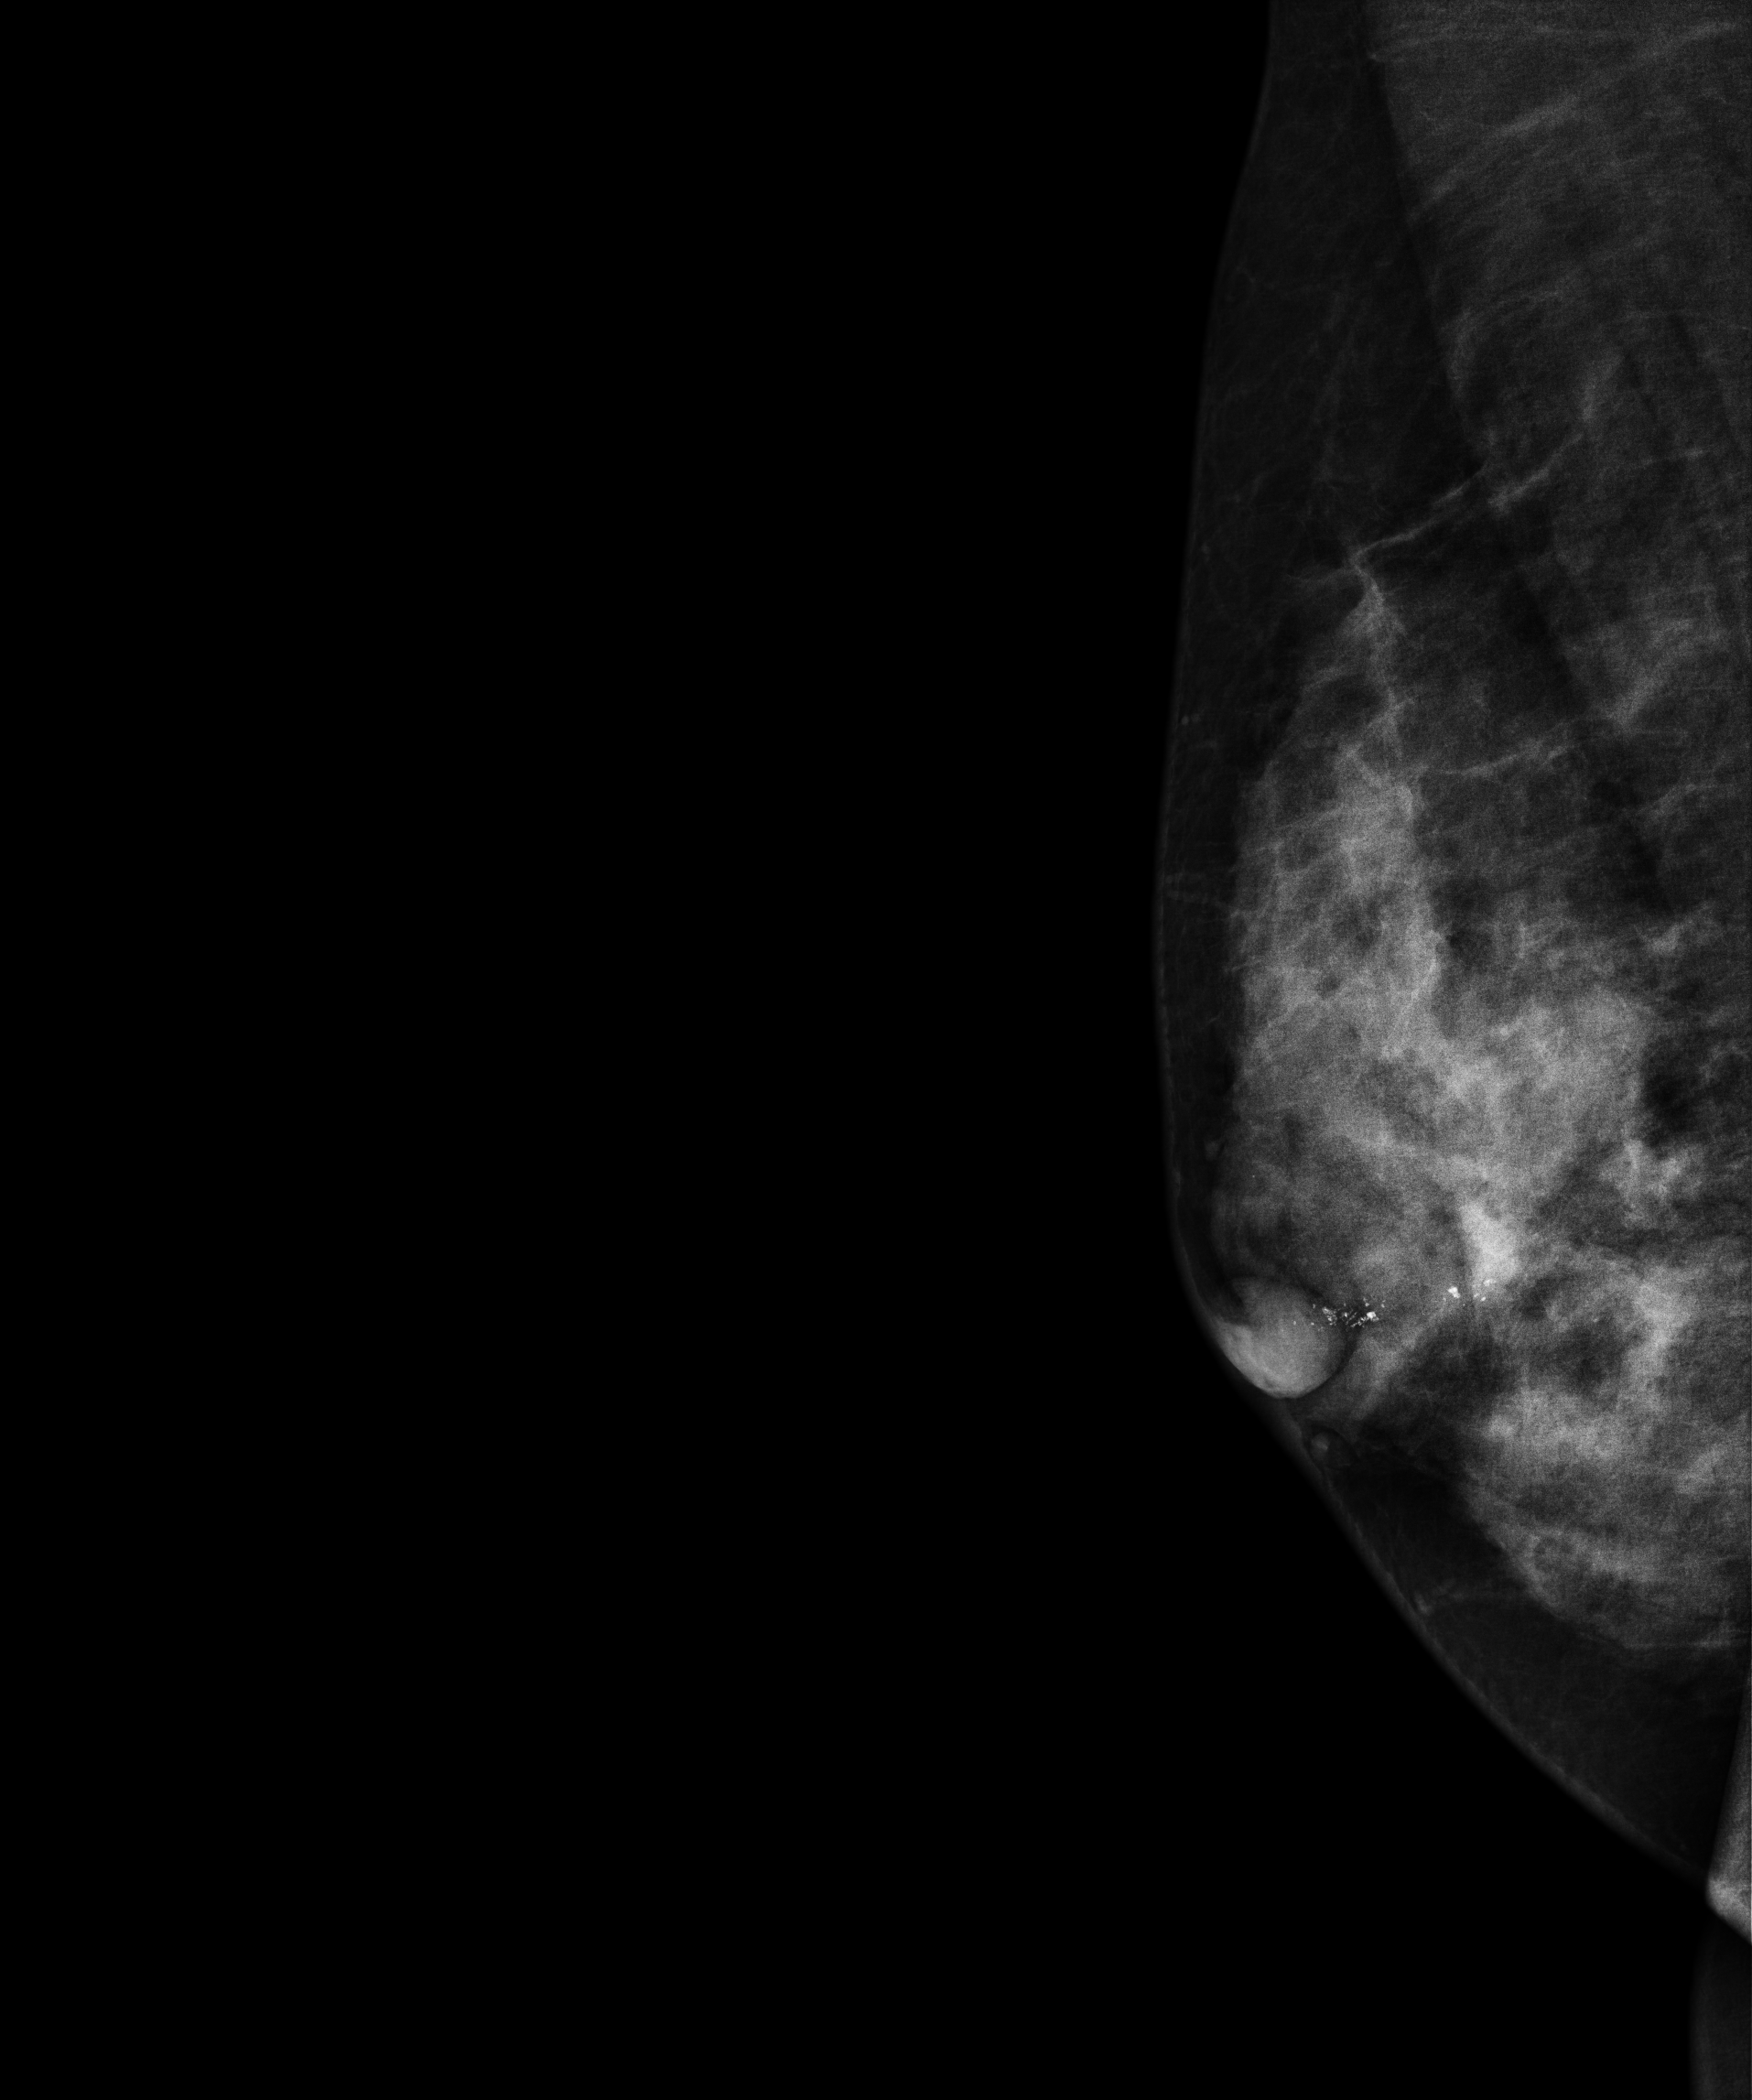
Mammogram — right MLO. 43 y/o patient.
This breast has calcifications, pathology-confirmed malignant.